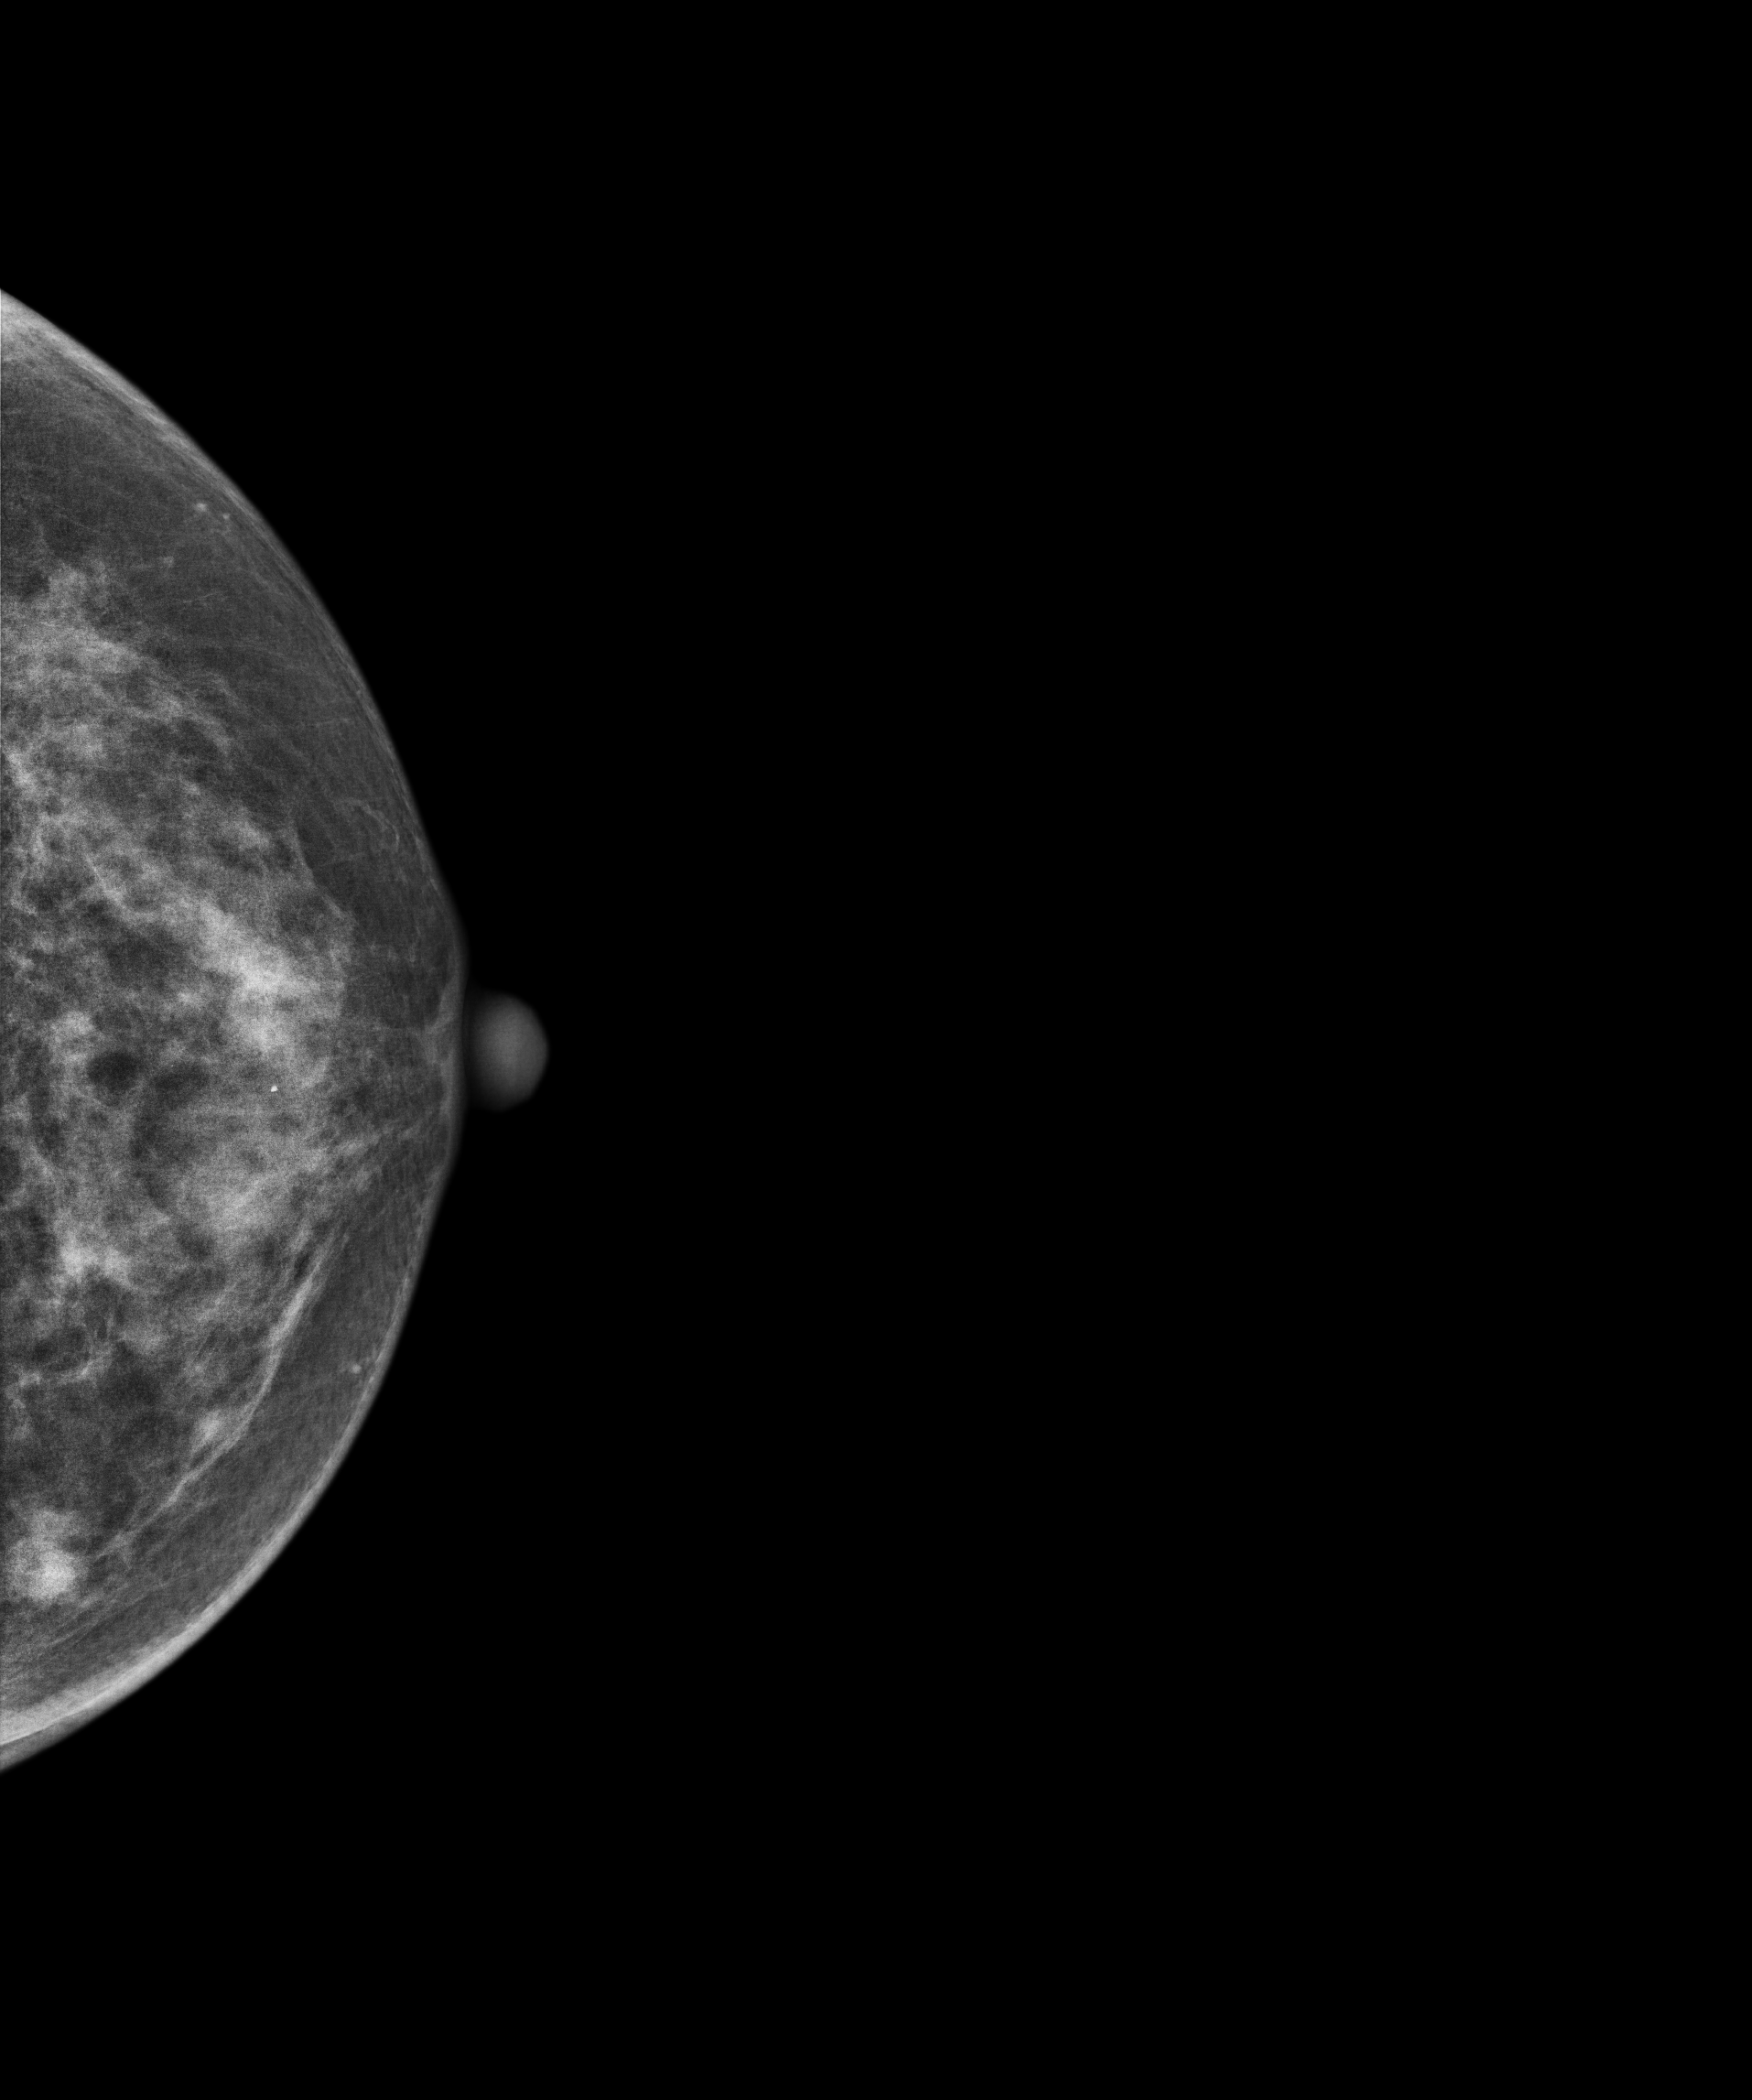
Cranio-caudal mammogram of the left breast. 56-year-old patient.
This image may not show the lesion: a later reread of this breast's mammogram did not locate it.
This breast has a mass, biopsy-confirmed malignant.